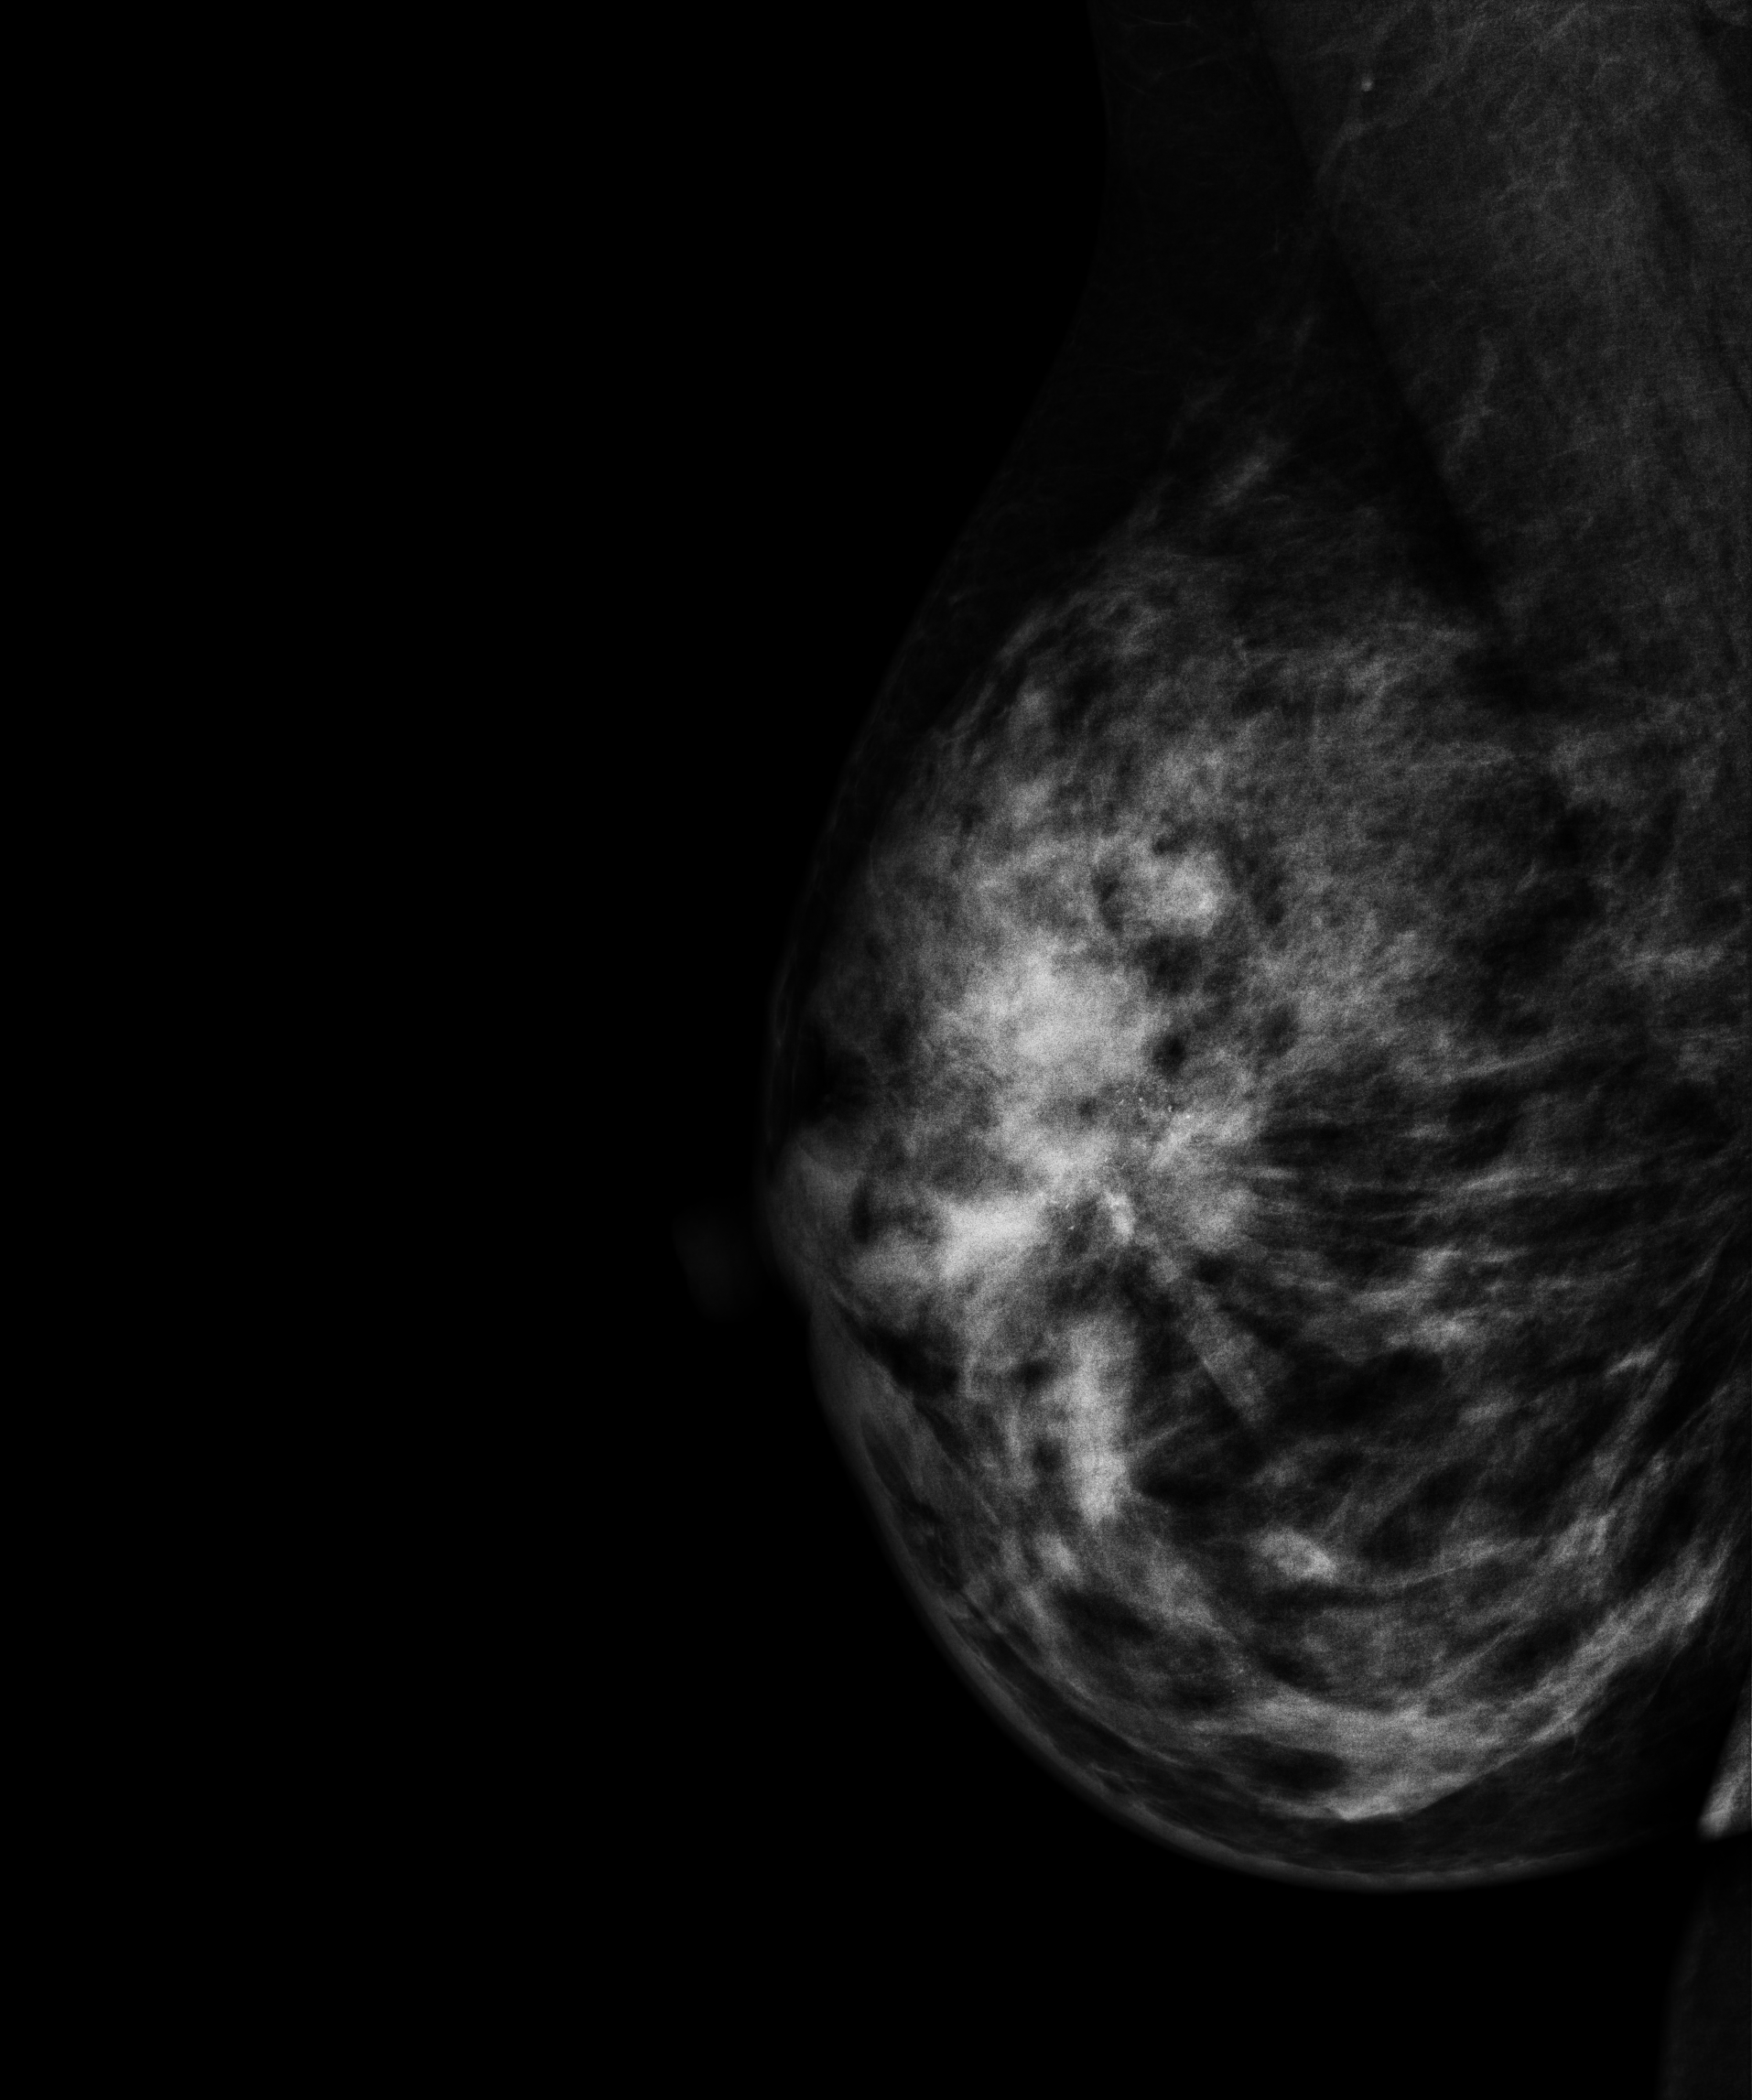
Right-breast mammogram, MLO. 37-year-old patient.
This breast has a mass and calcifications, pathology-confirmed malignant. Molecular subtype: luminal A.